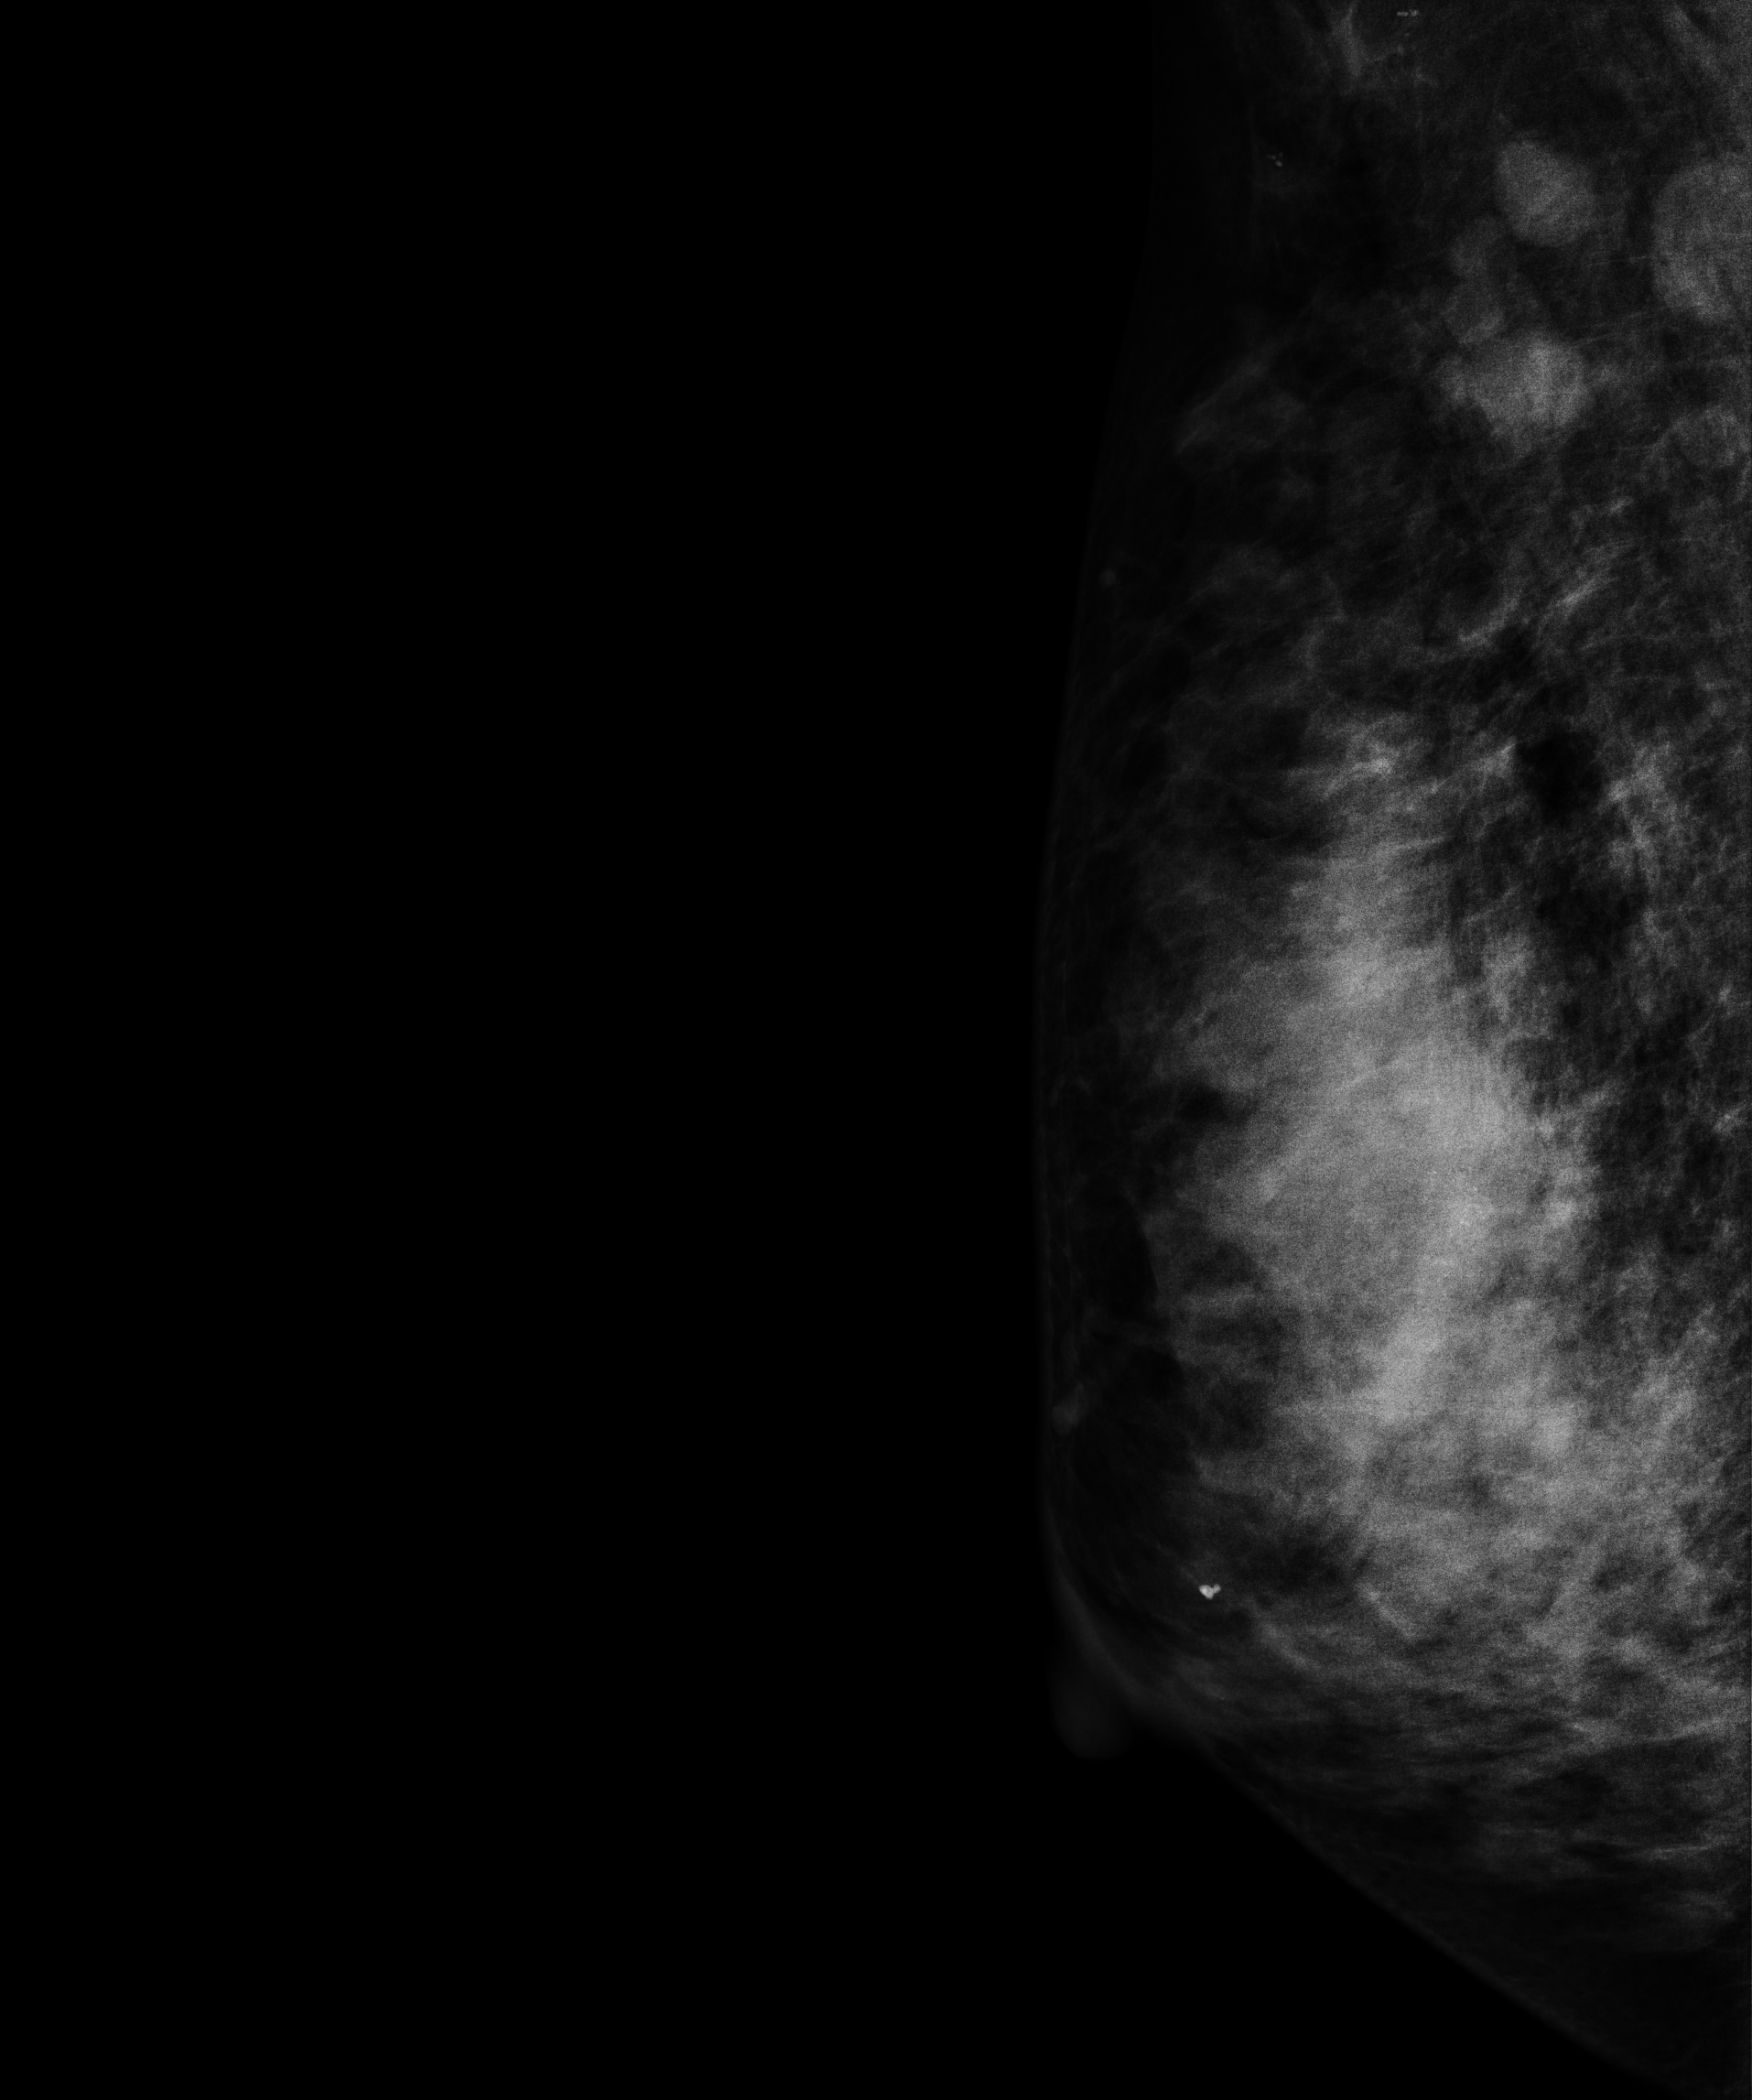
MLO mammogram of the right breast. 49-year-old patient.
This breast has a mass, biopsy-confirmed malignant. Molecular subtype: luminal B.